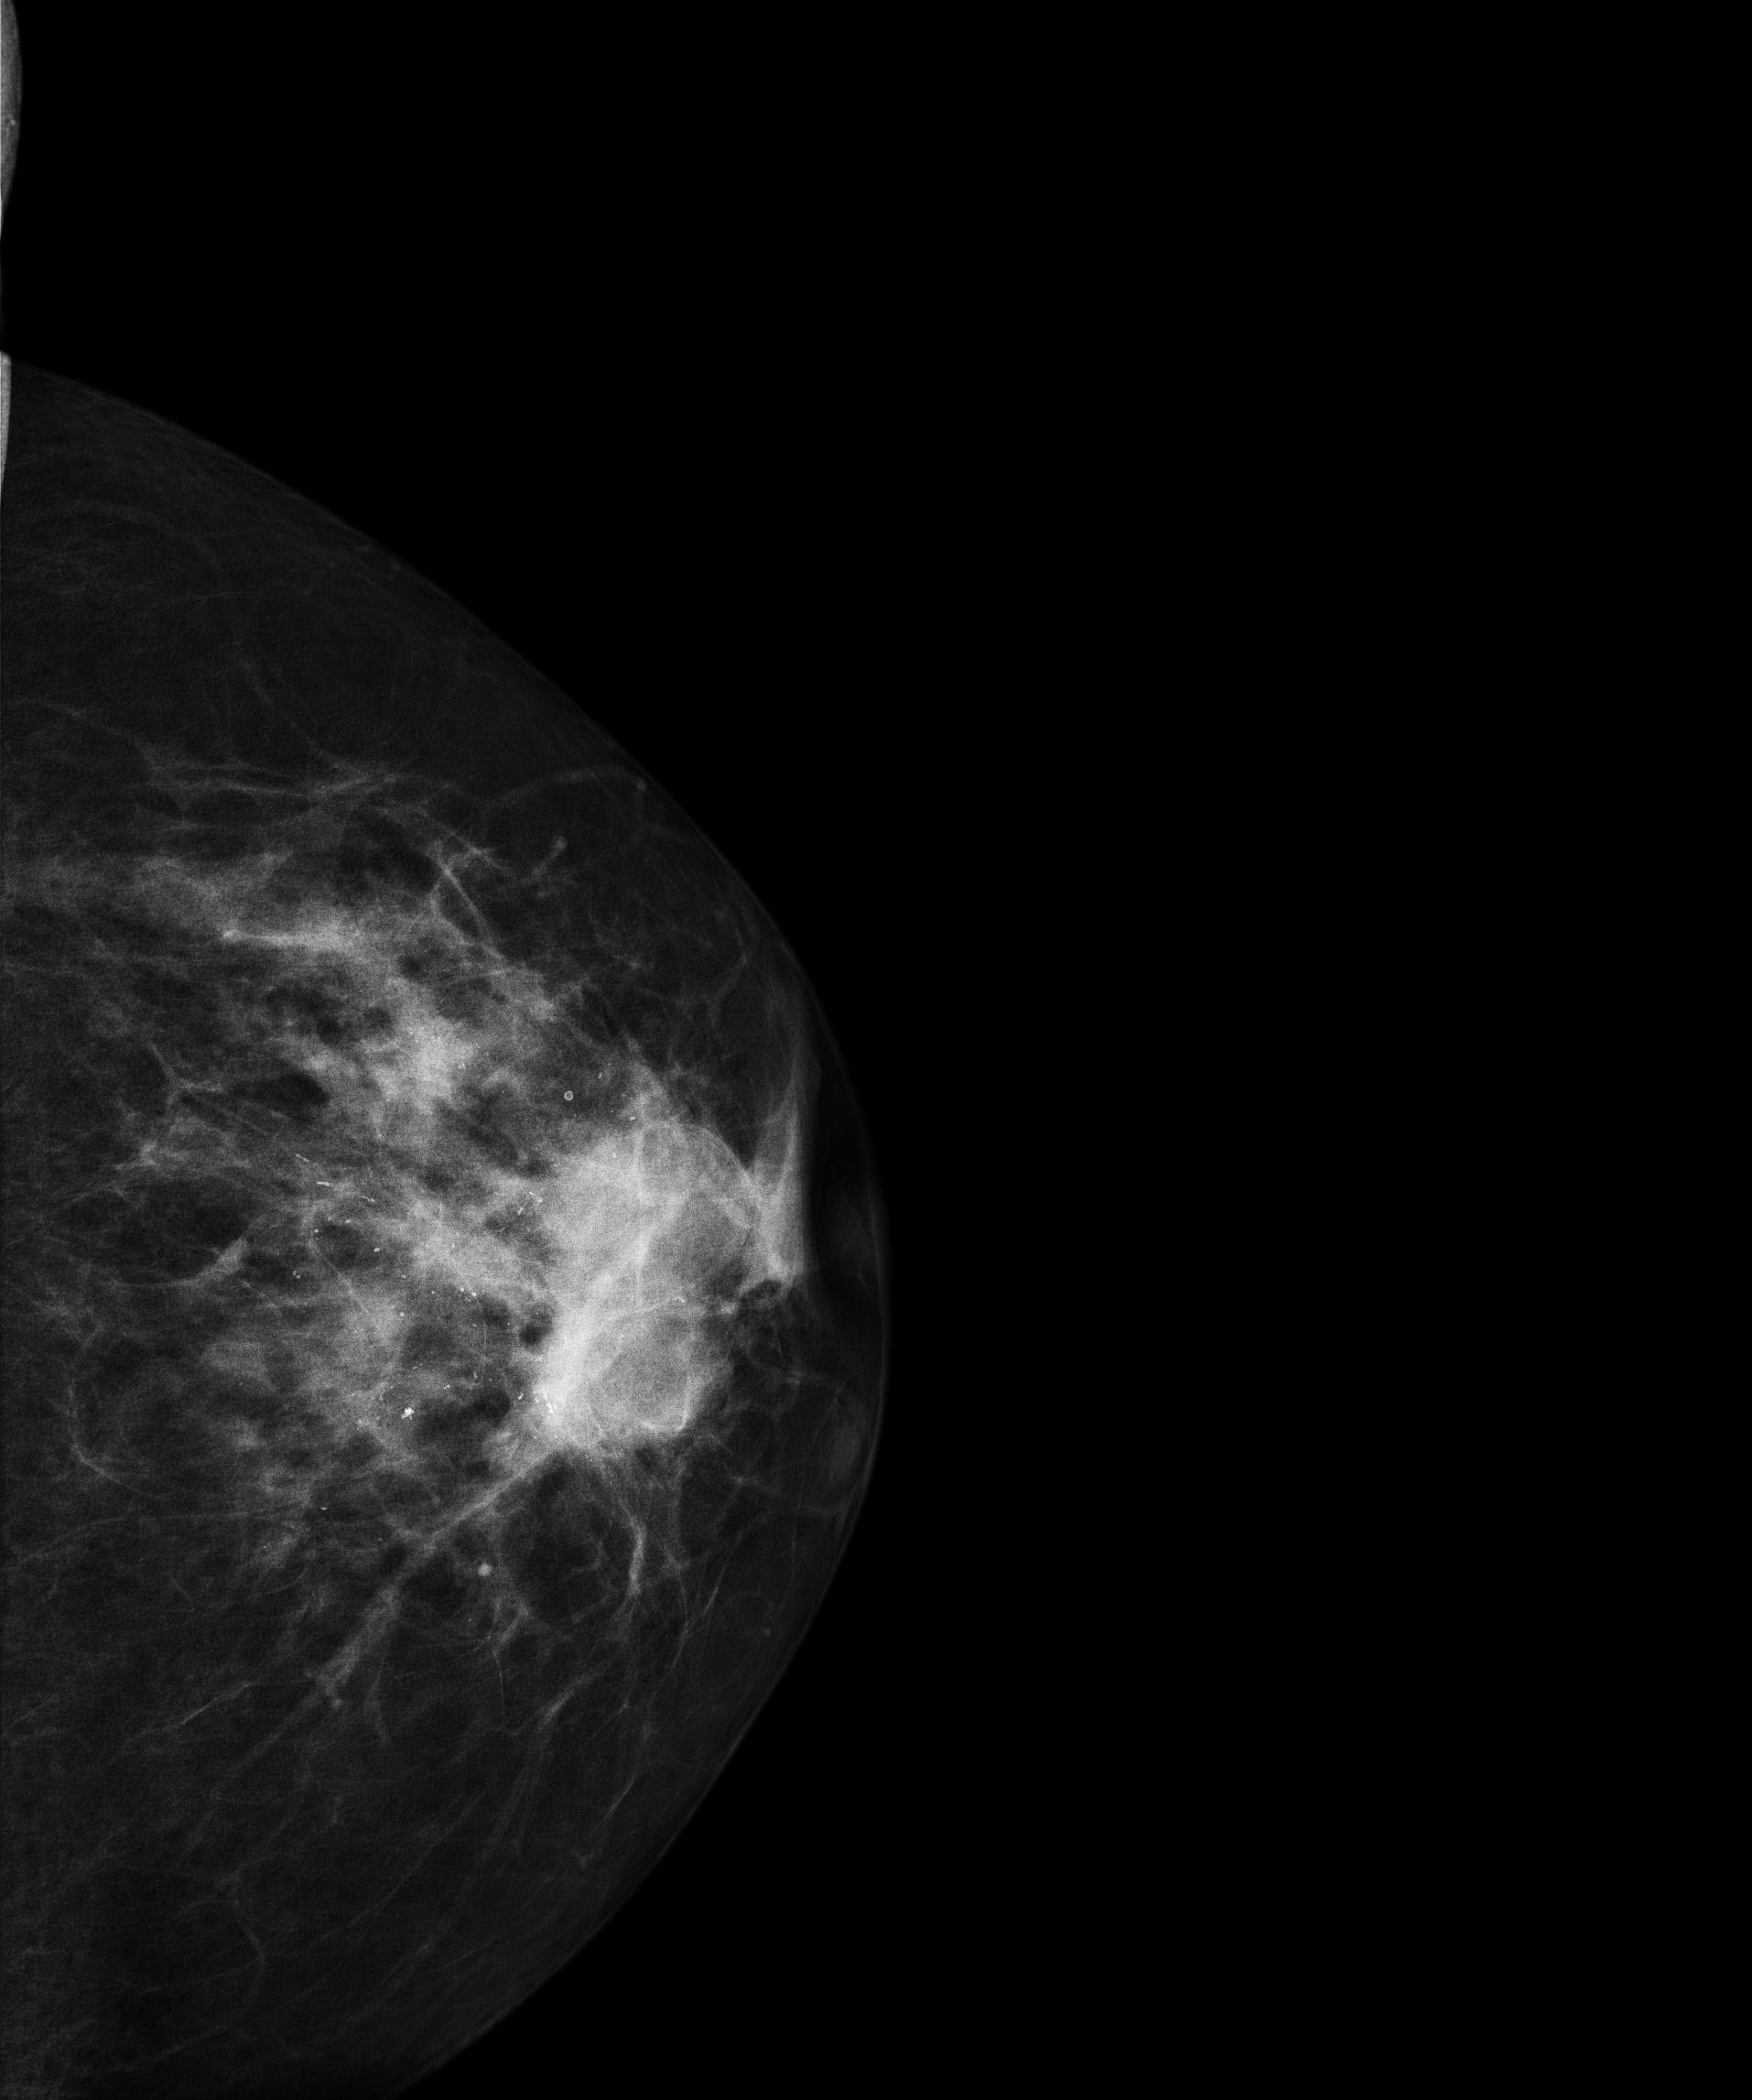
Mammogram, left breast, CC view. Patient age 60.
This breast has a mass and calcifications, histologically confirmed malignant. Molecular subtype: HER2-enriched.